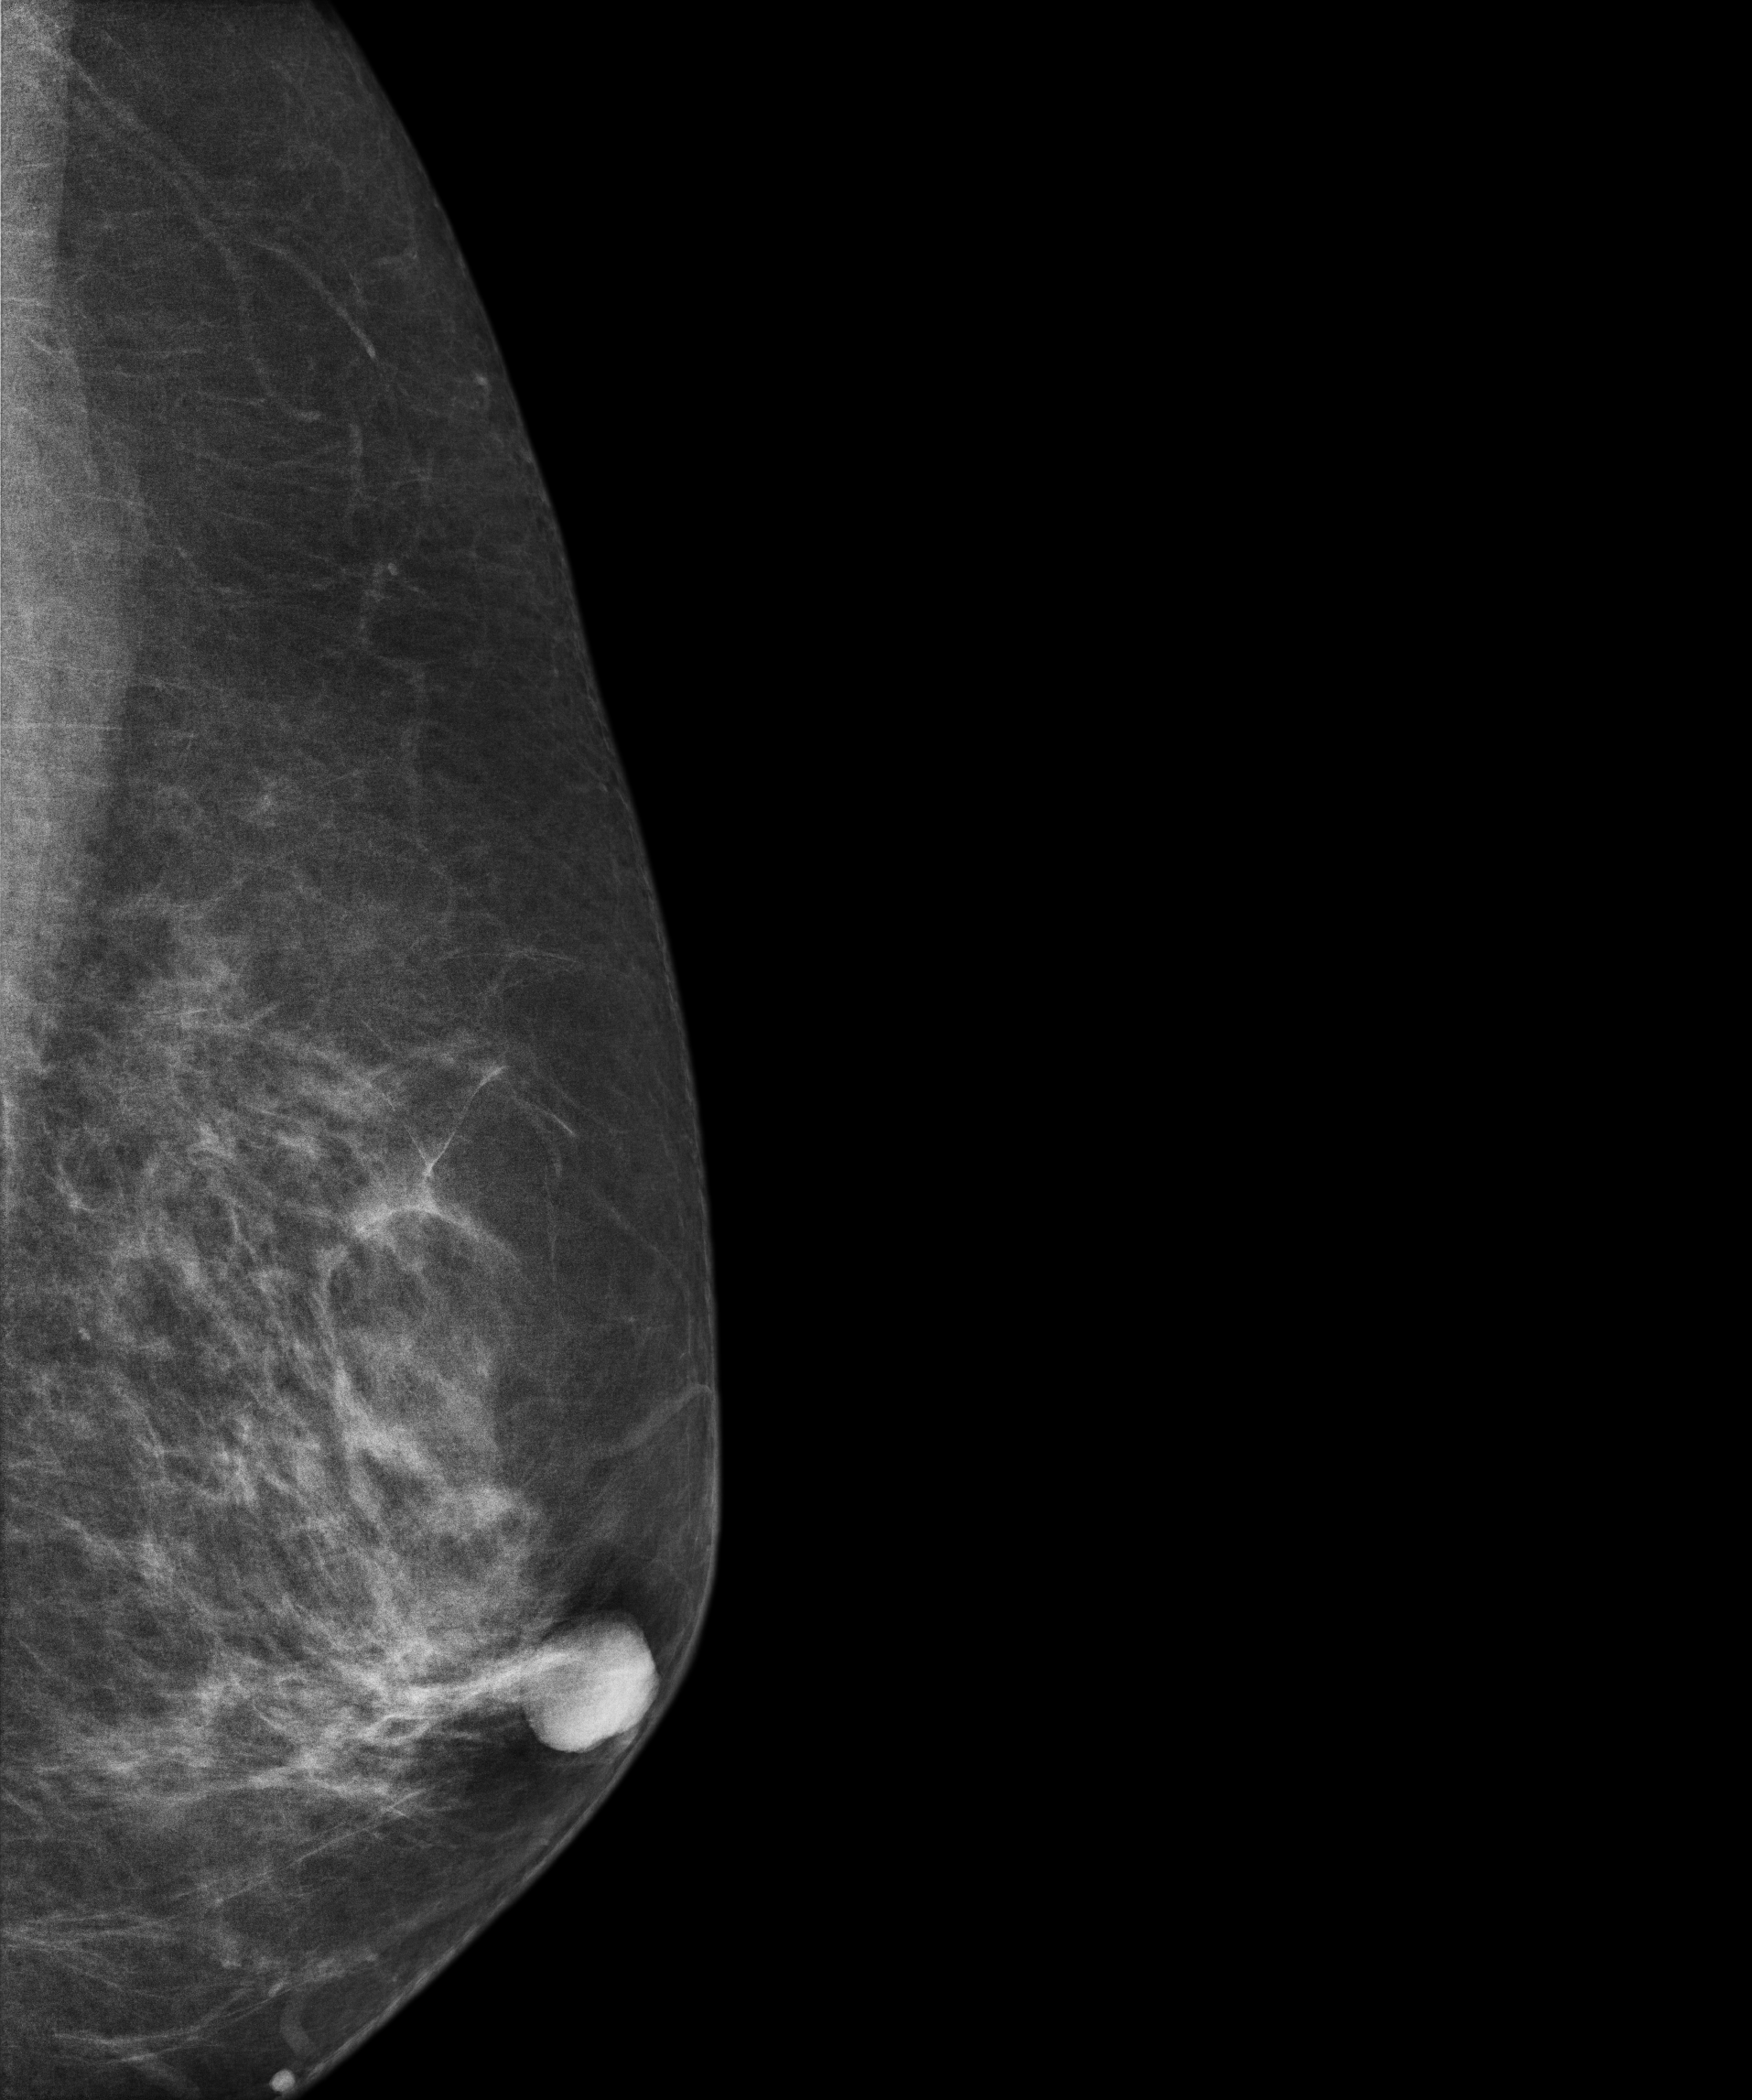
Mammogram — left MLO. 47-year-old patient.
Contralateral breast — no documented abnormality on this side.